Cranio-caudal mammogram of the left breast. 34-year-old patient.
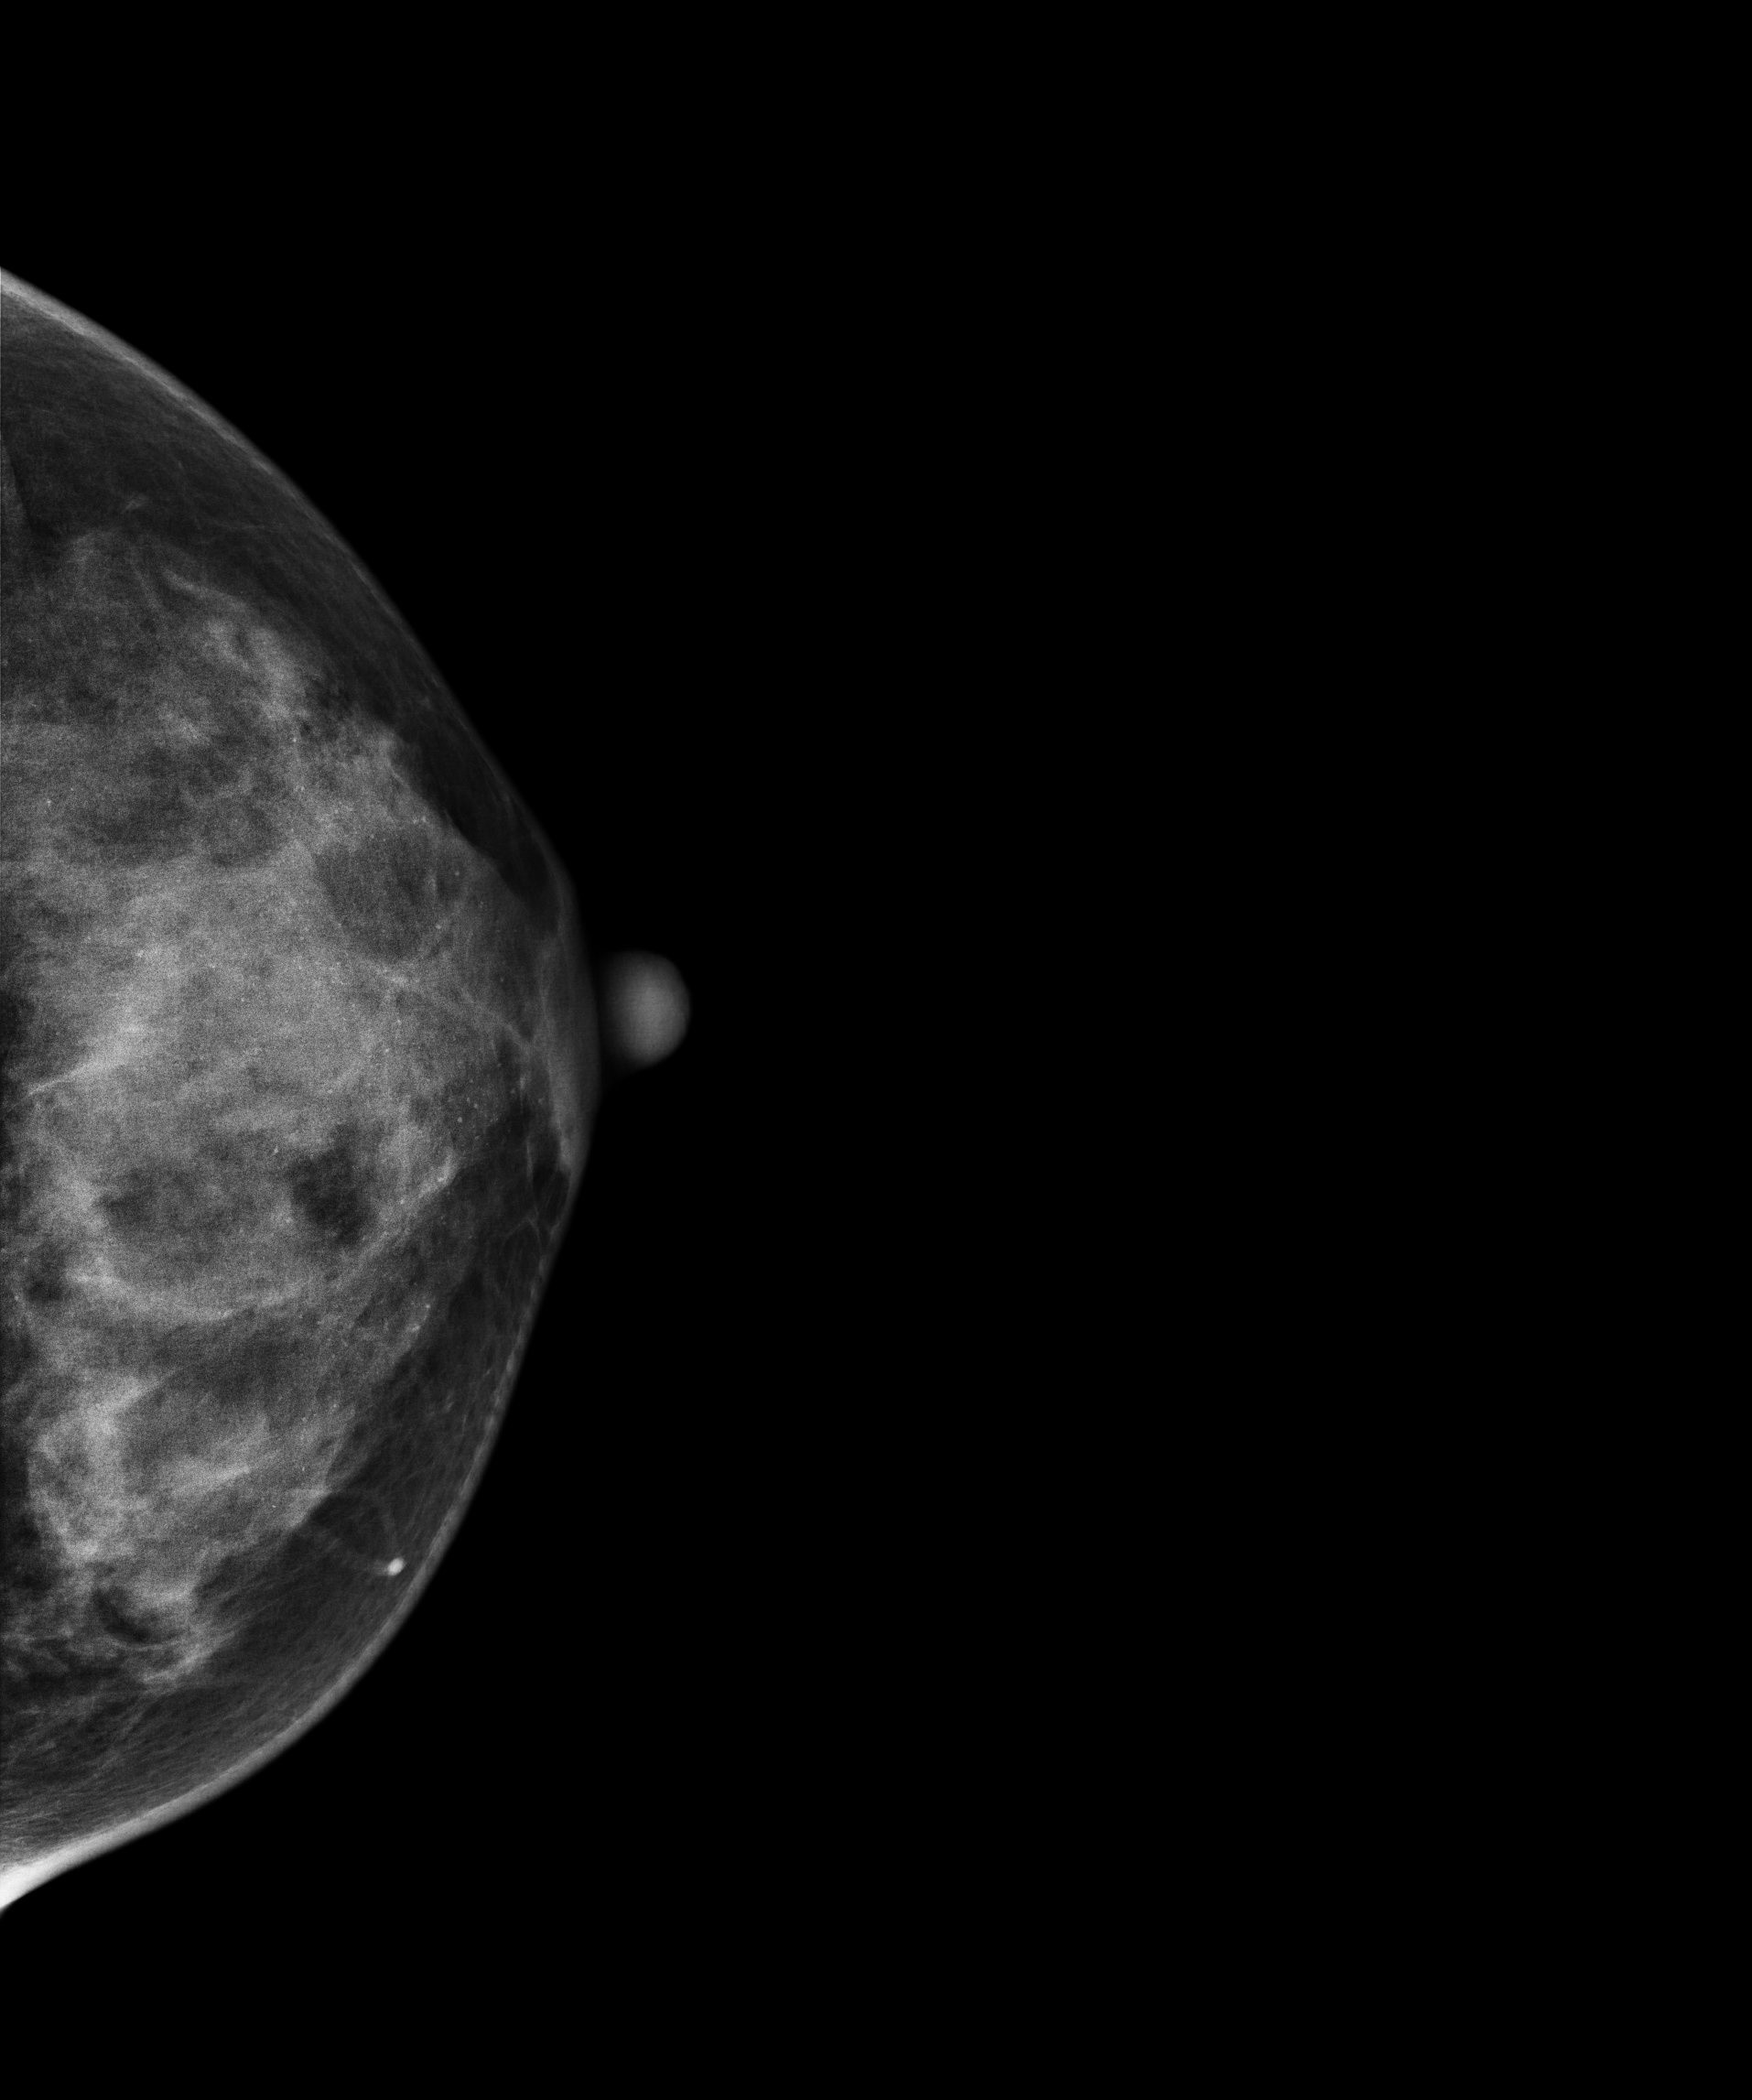
This breast has calcifications, pathology-confirmed benign.